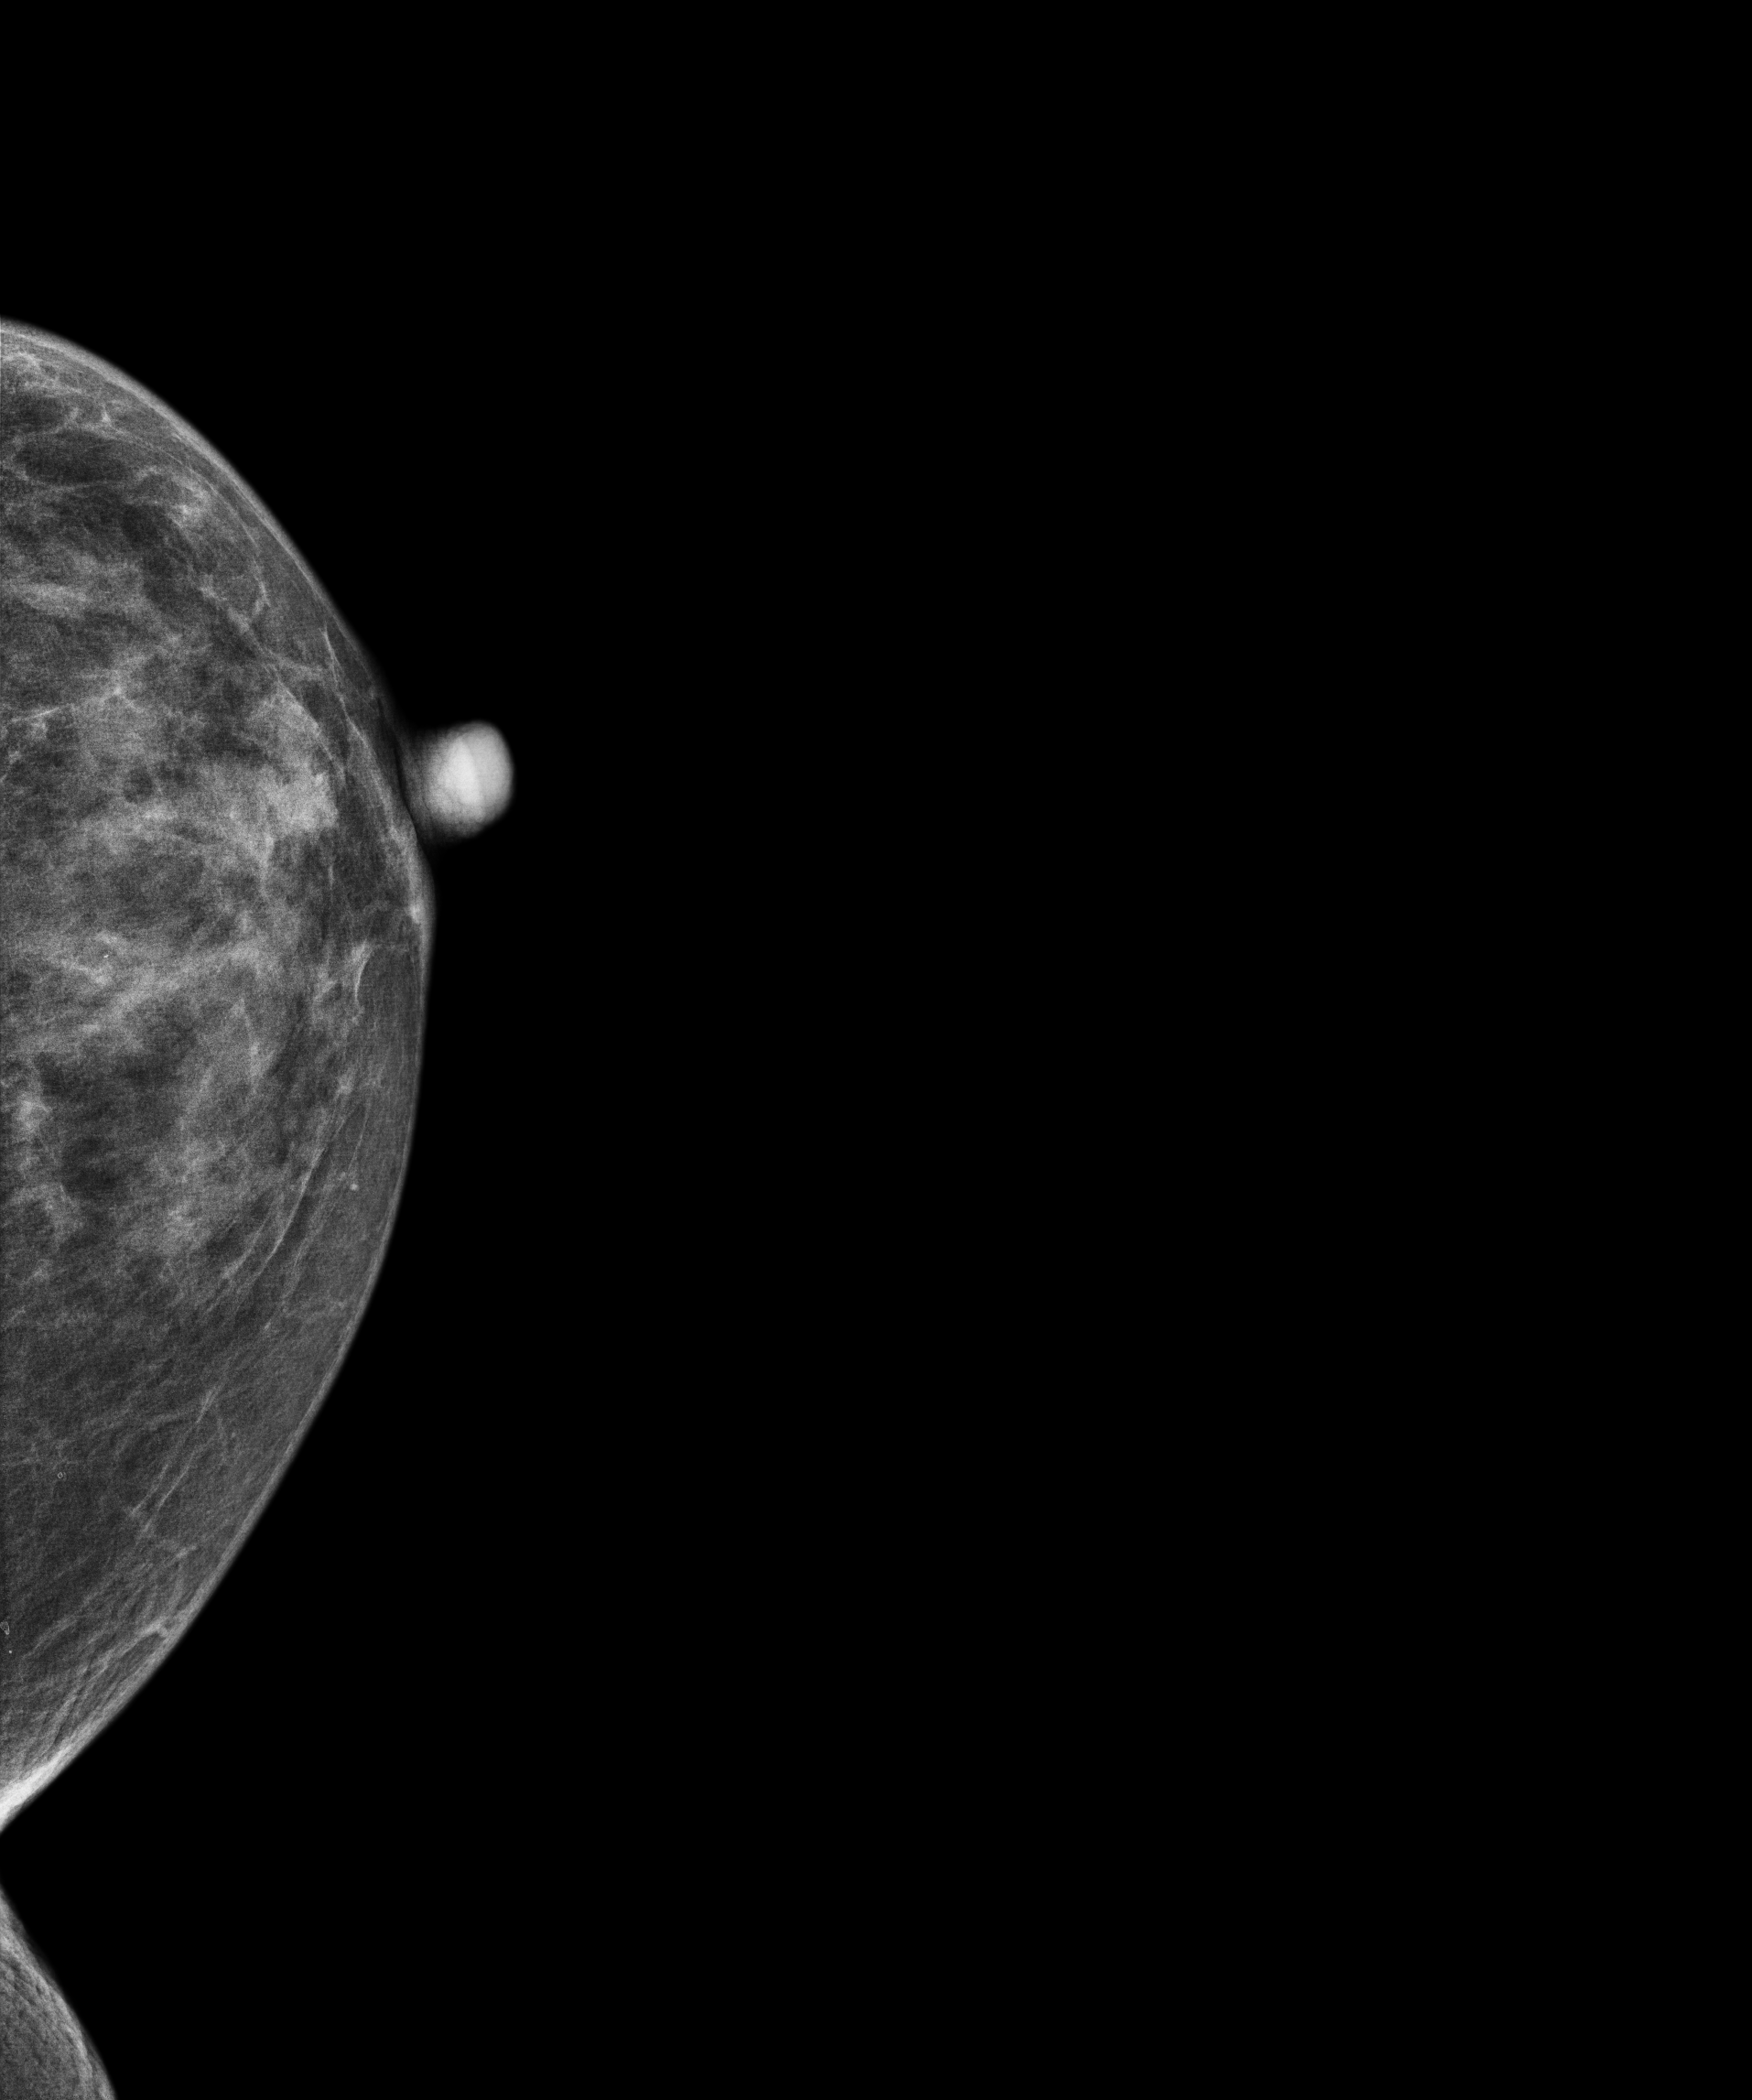
Left-breast mammogram, cranio-caudal. Patient age 83.
This breast has a mass, biopsy-confirmed malignant. Molecular subtype: luminal A.